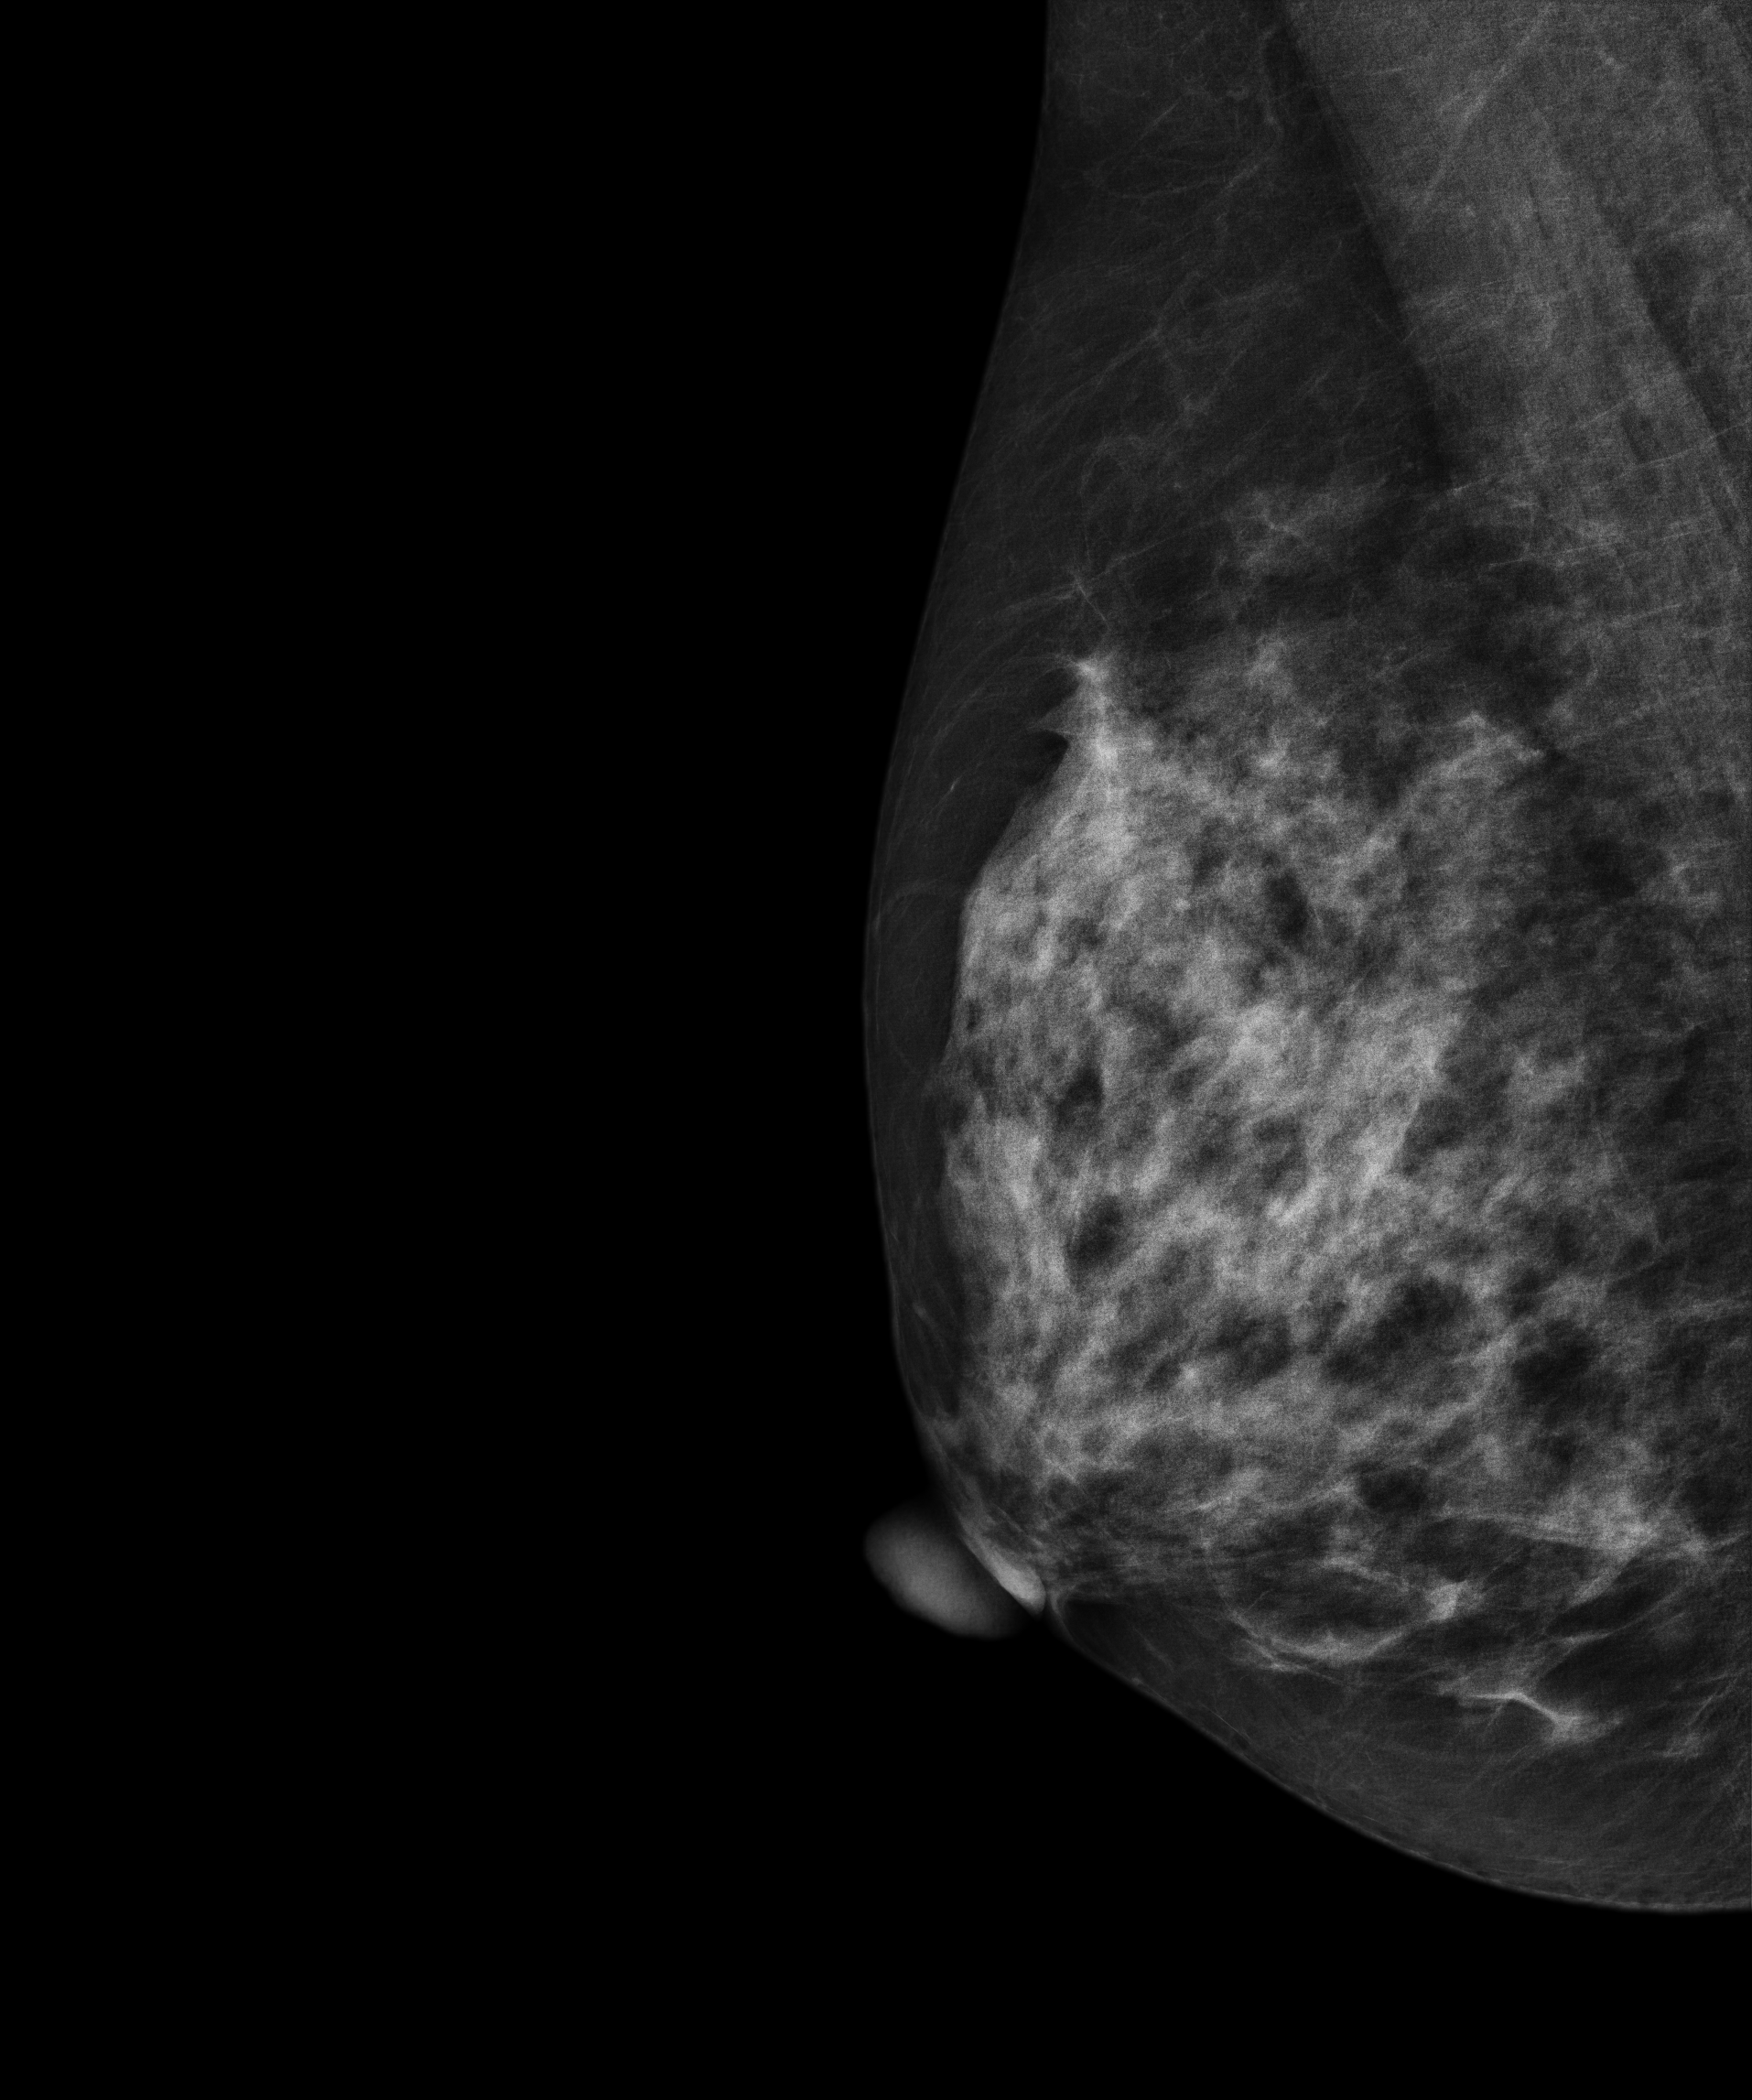
Digital mammography. Right breast, medio-lateral oblique projection. 44-year-old patient.
Contralateral breast — no documented abnormality on this side.